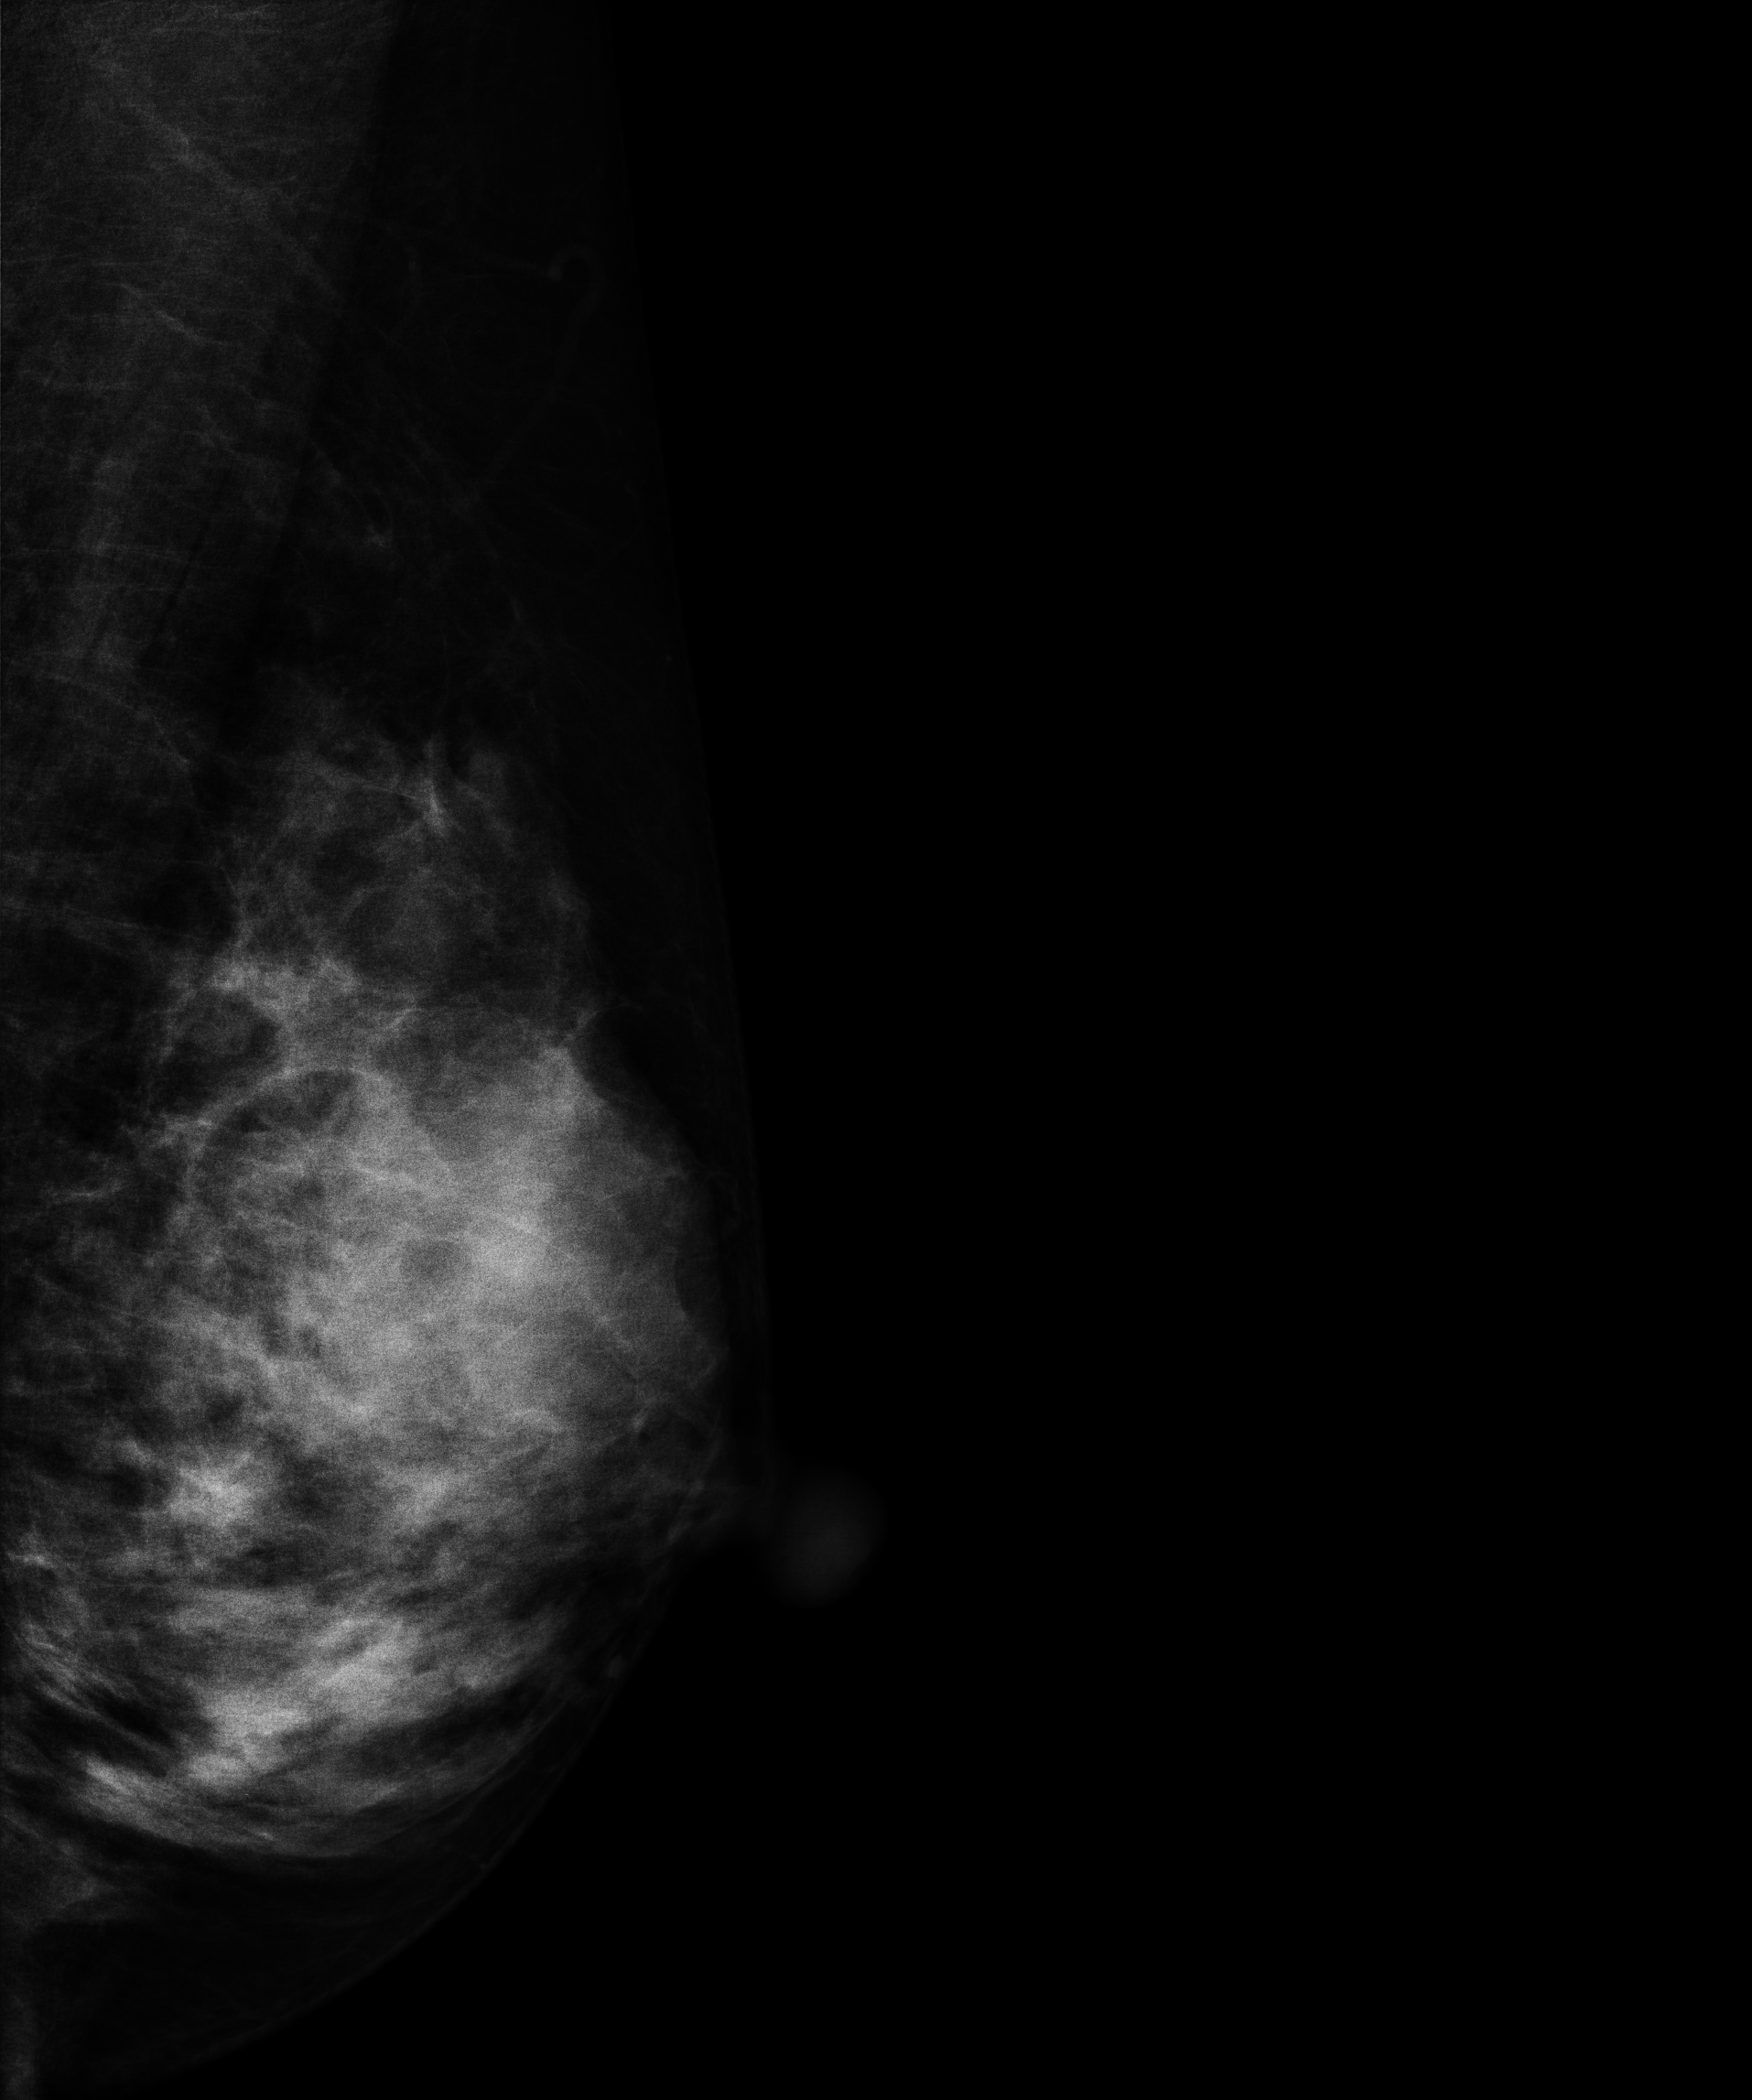
Left-breast mammogram, medio-lateral oblique. Patient age 45.
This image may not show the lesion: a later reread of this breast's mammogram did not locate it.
This breast has a mass, pathology-confirmed benign.